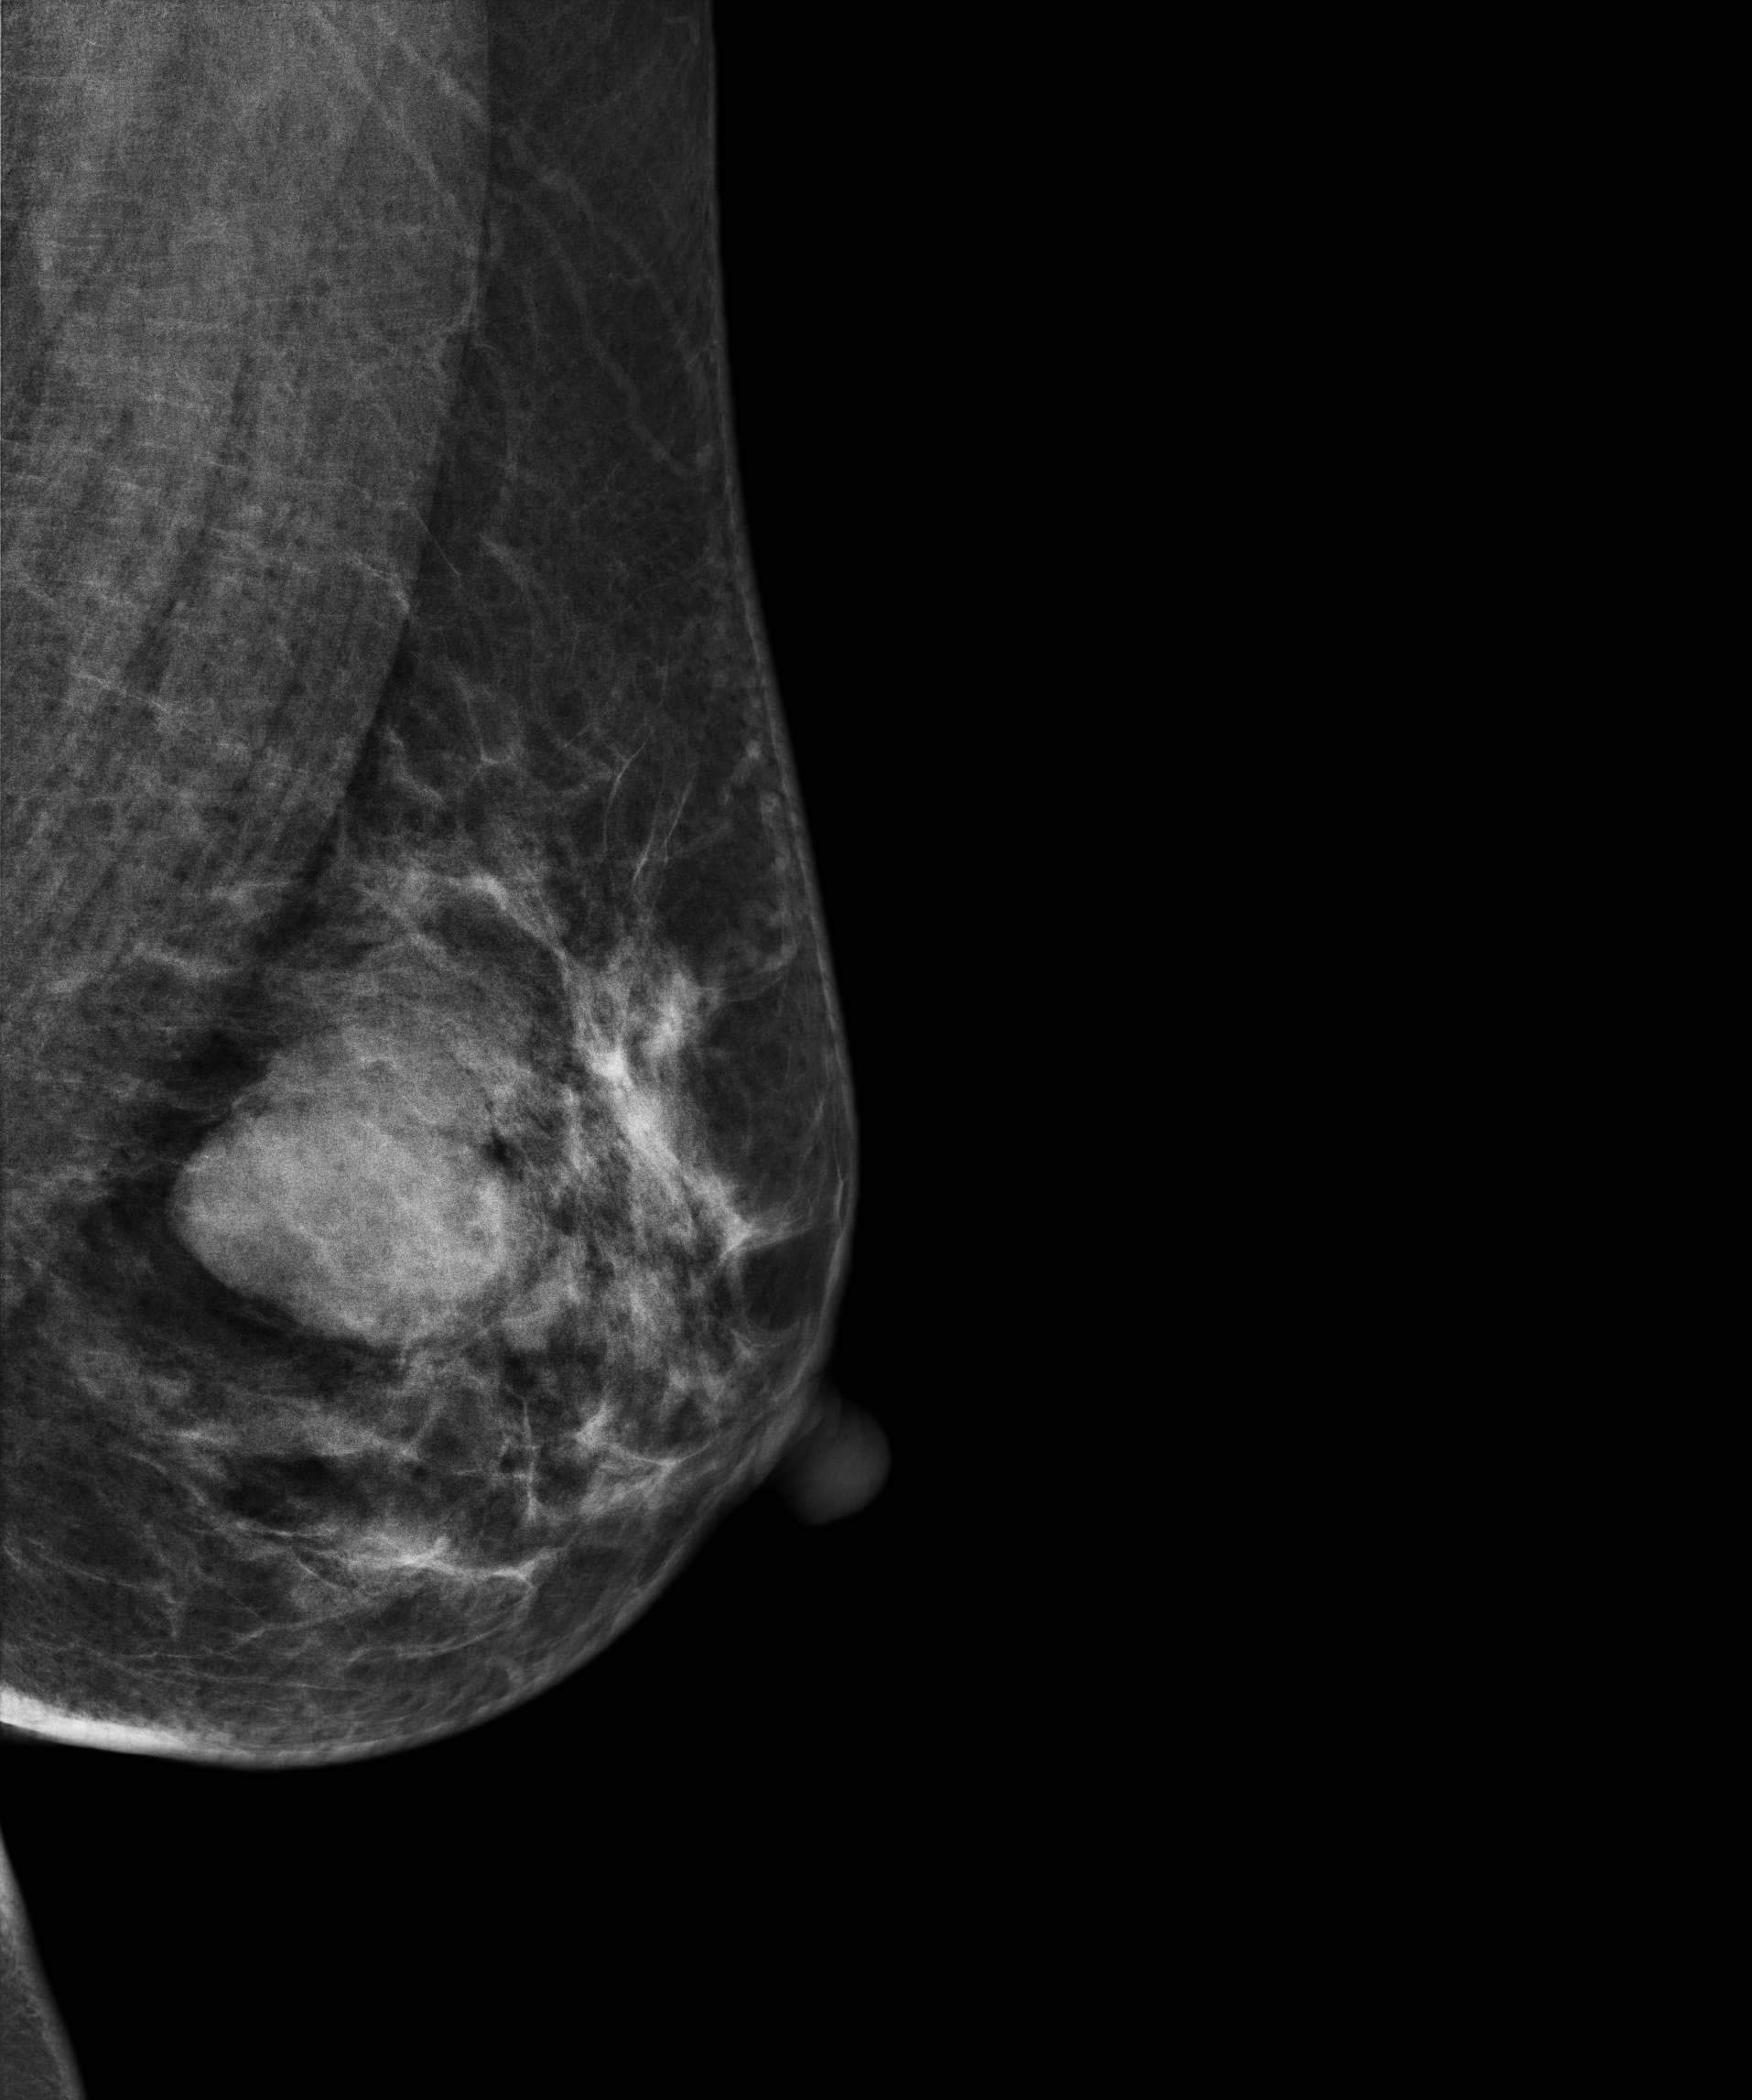
Digital mammography. Left breast, MLO projection. Patient age 50.
Contralateral breast — no documented abnormality on this side.